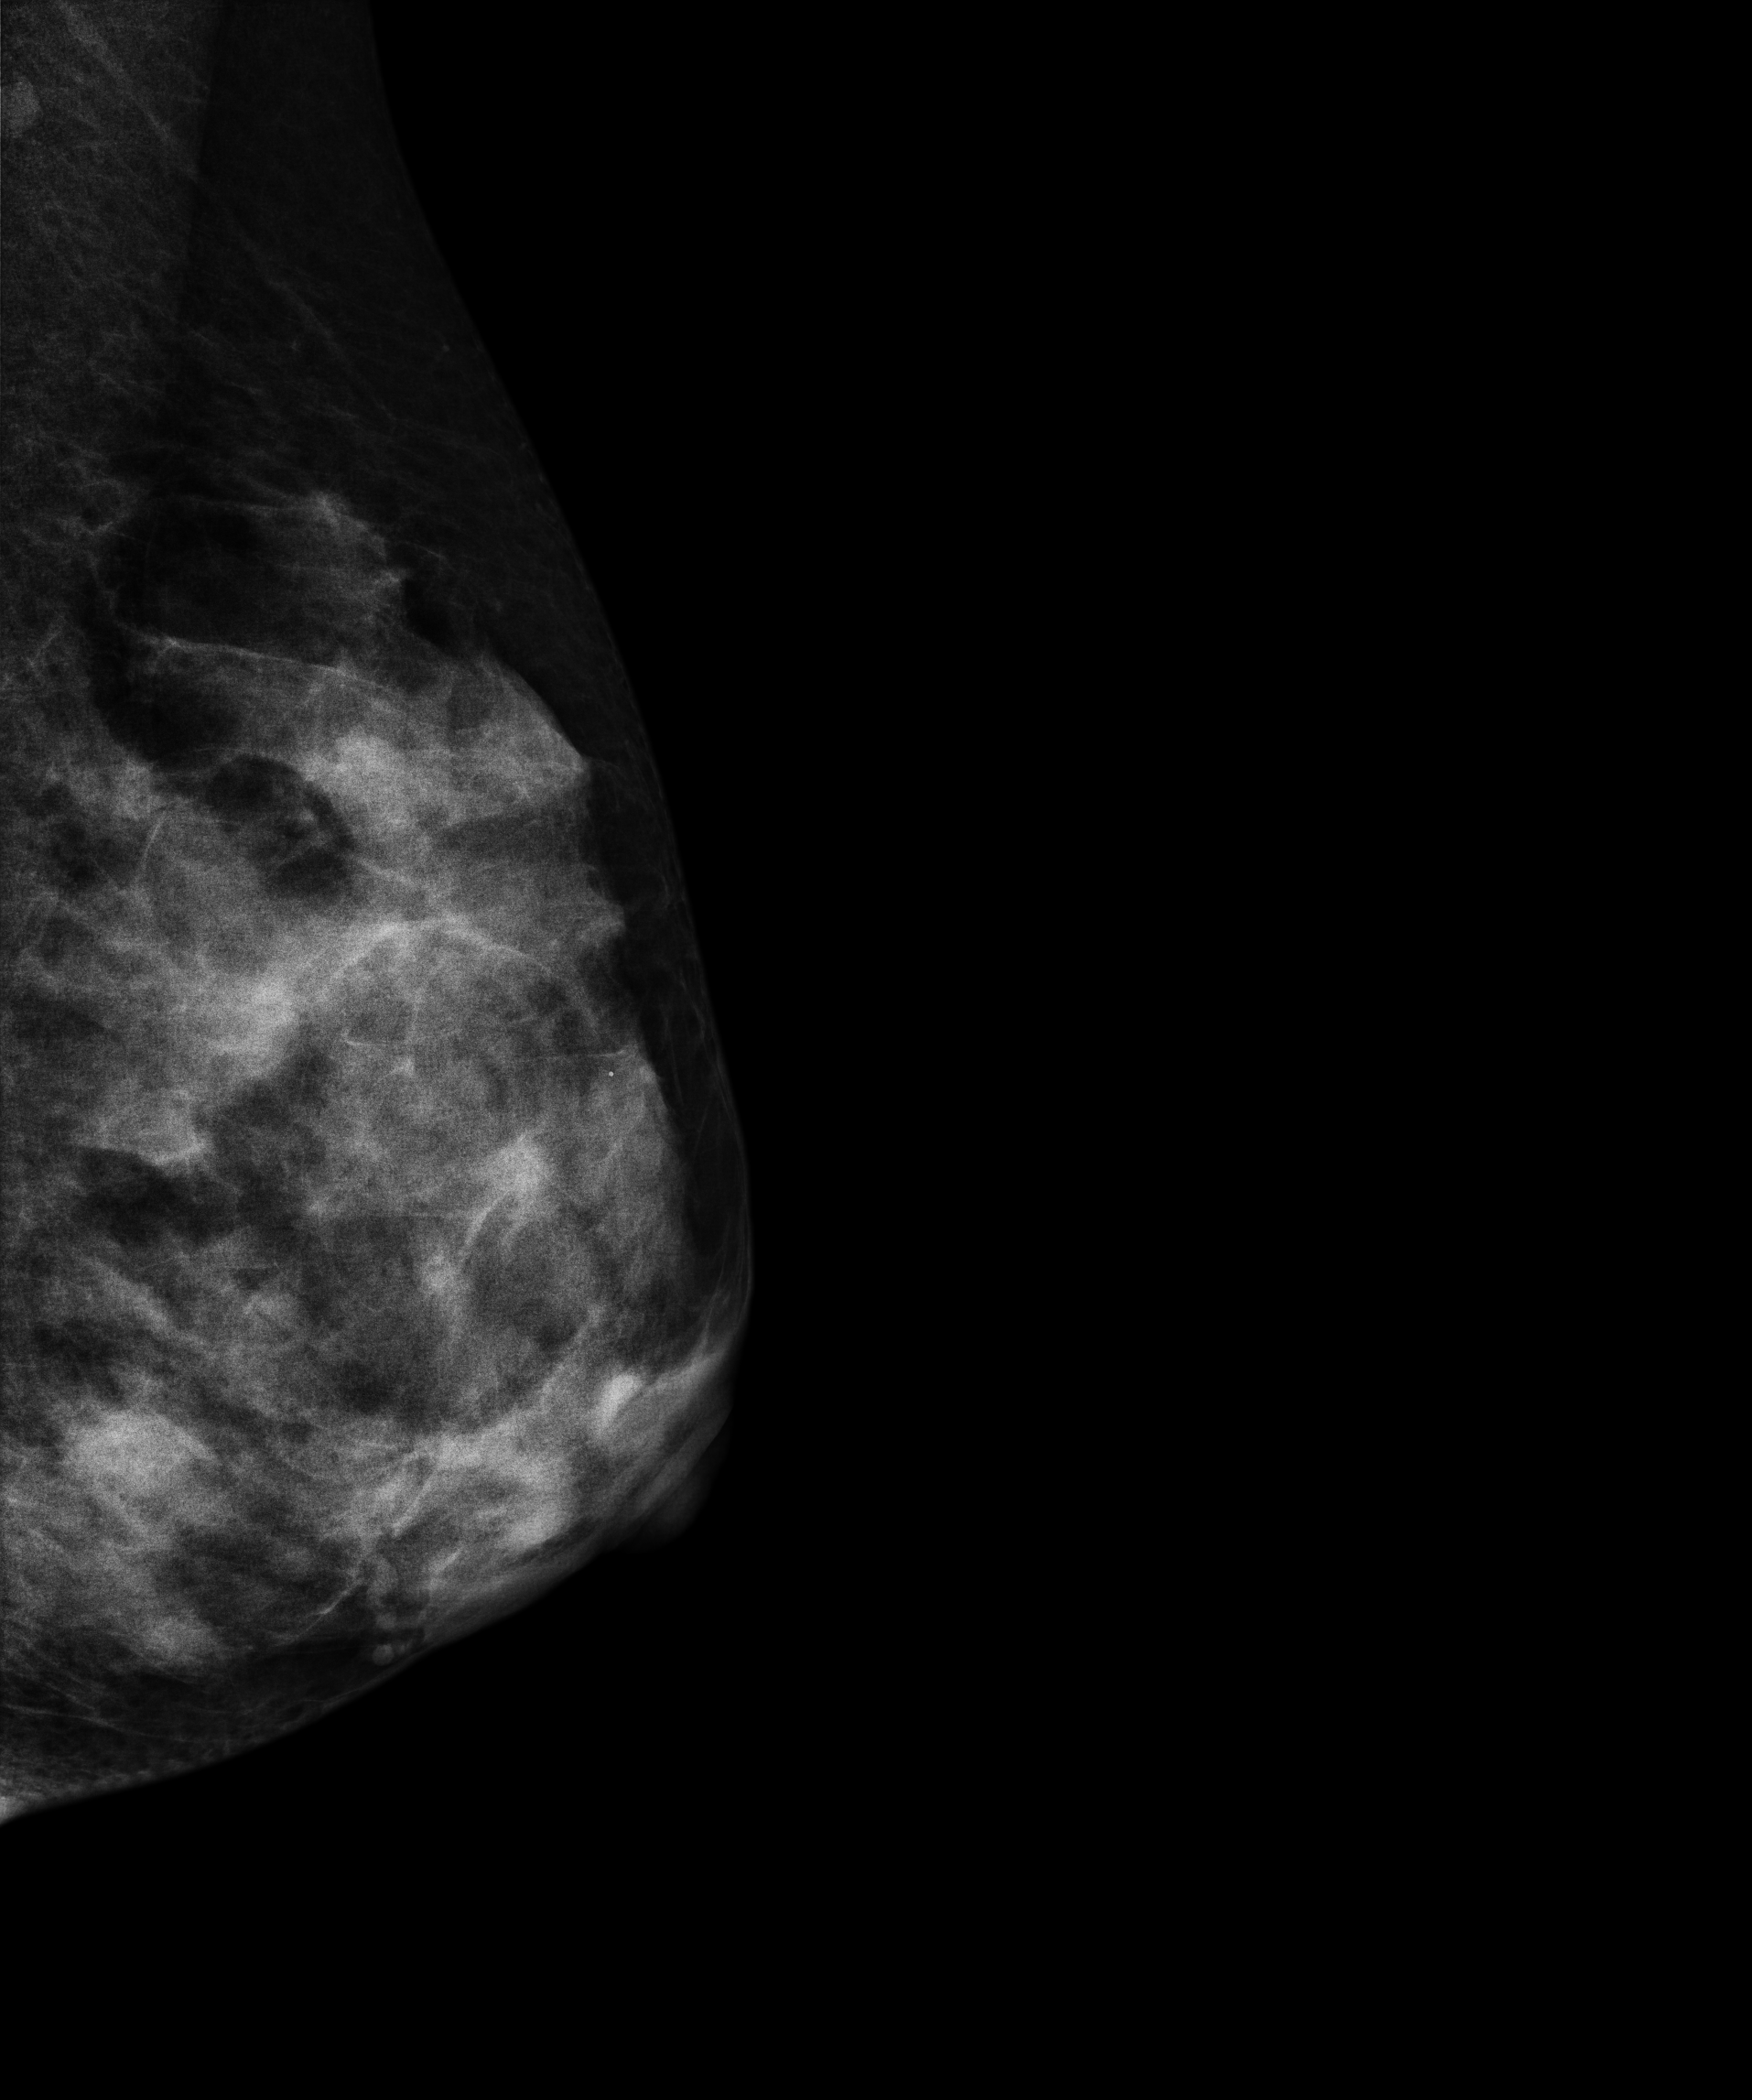
Mammogram, left breast, medio-lateral oblique view. Patient age 42.
Contralateral breast — no documented abnormality on this side.